Mammogram — left medio-lateral oblique. 37-year-old patient.
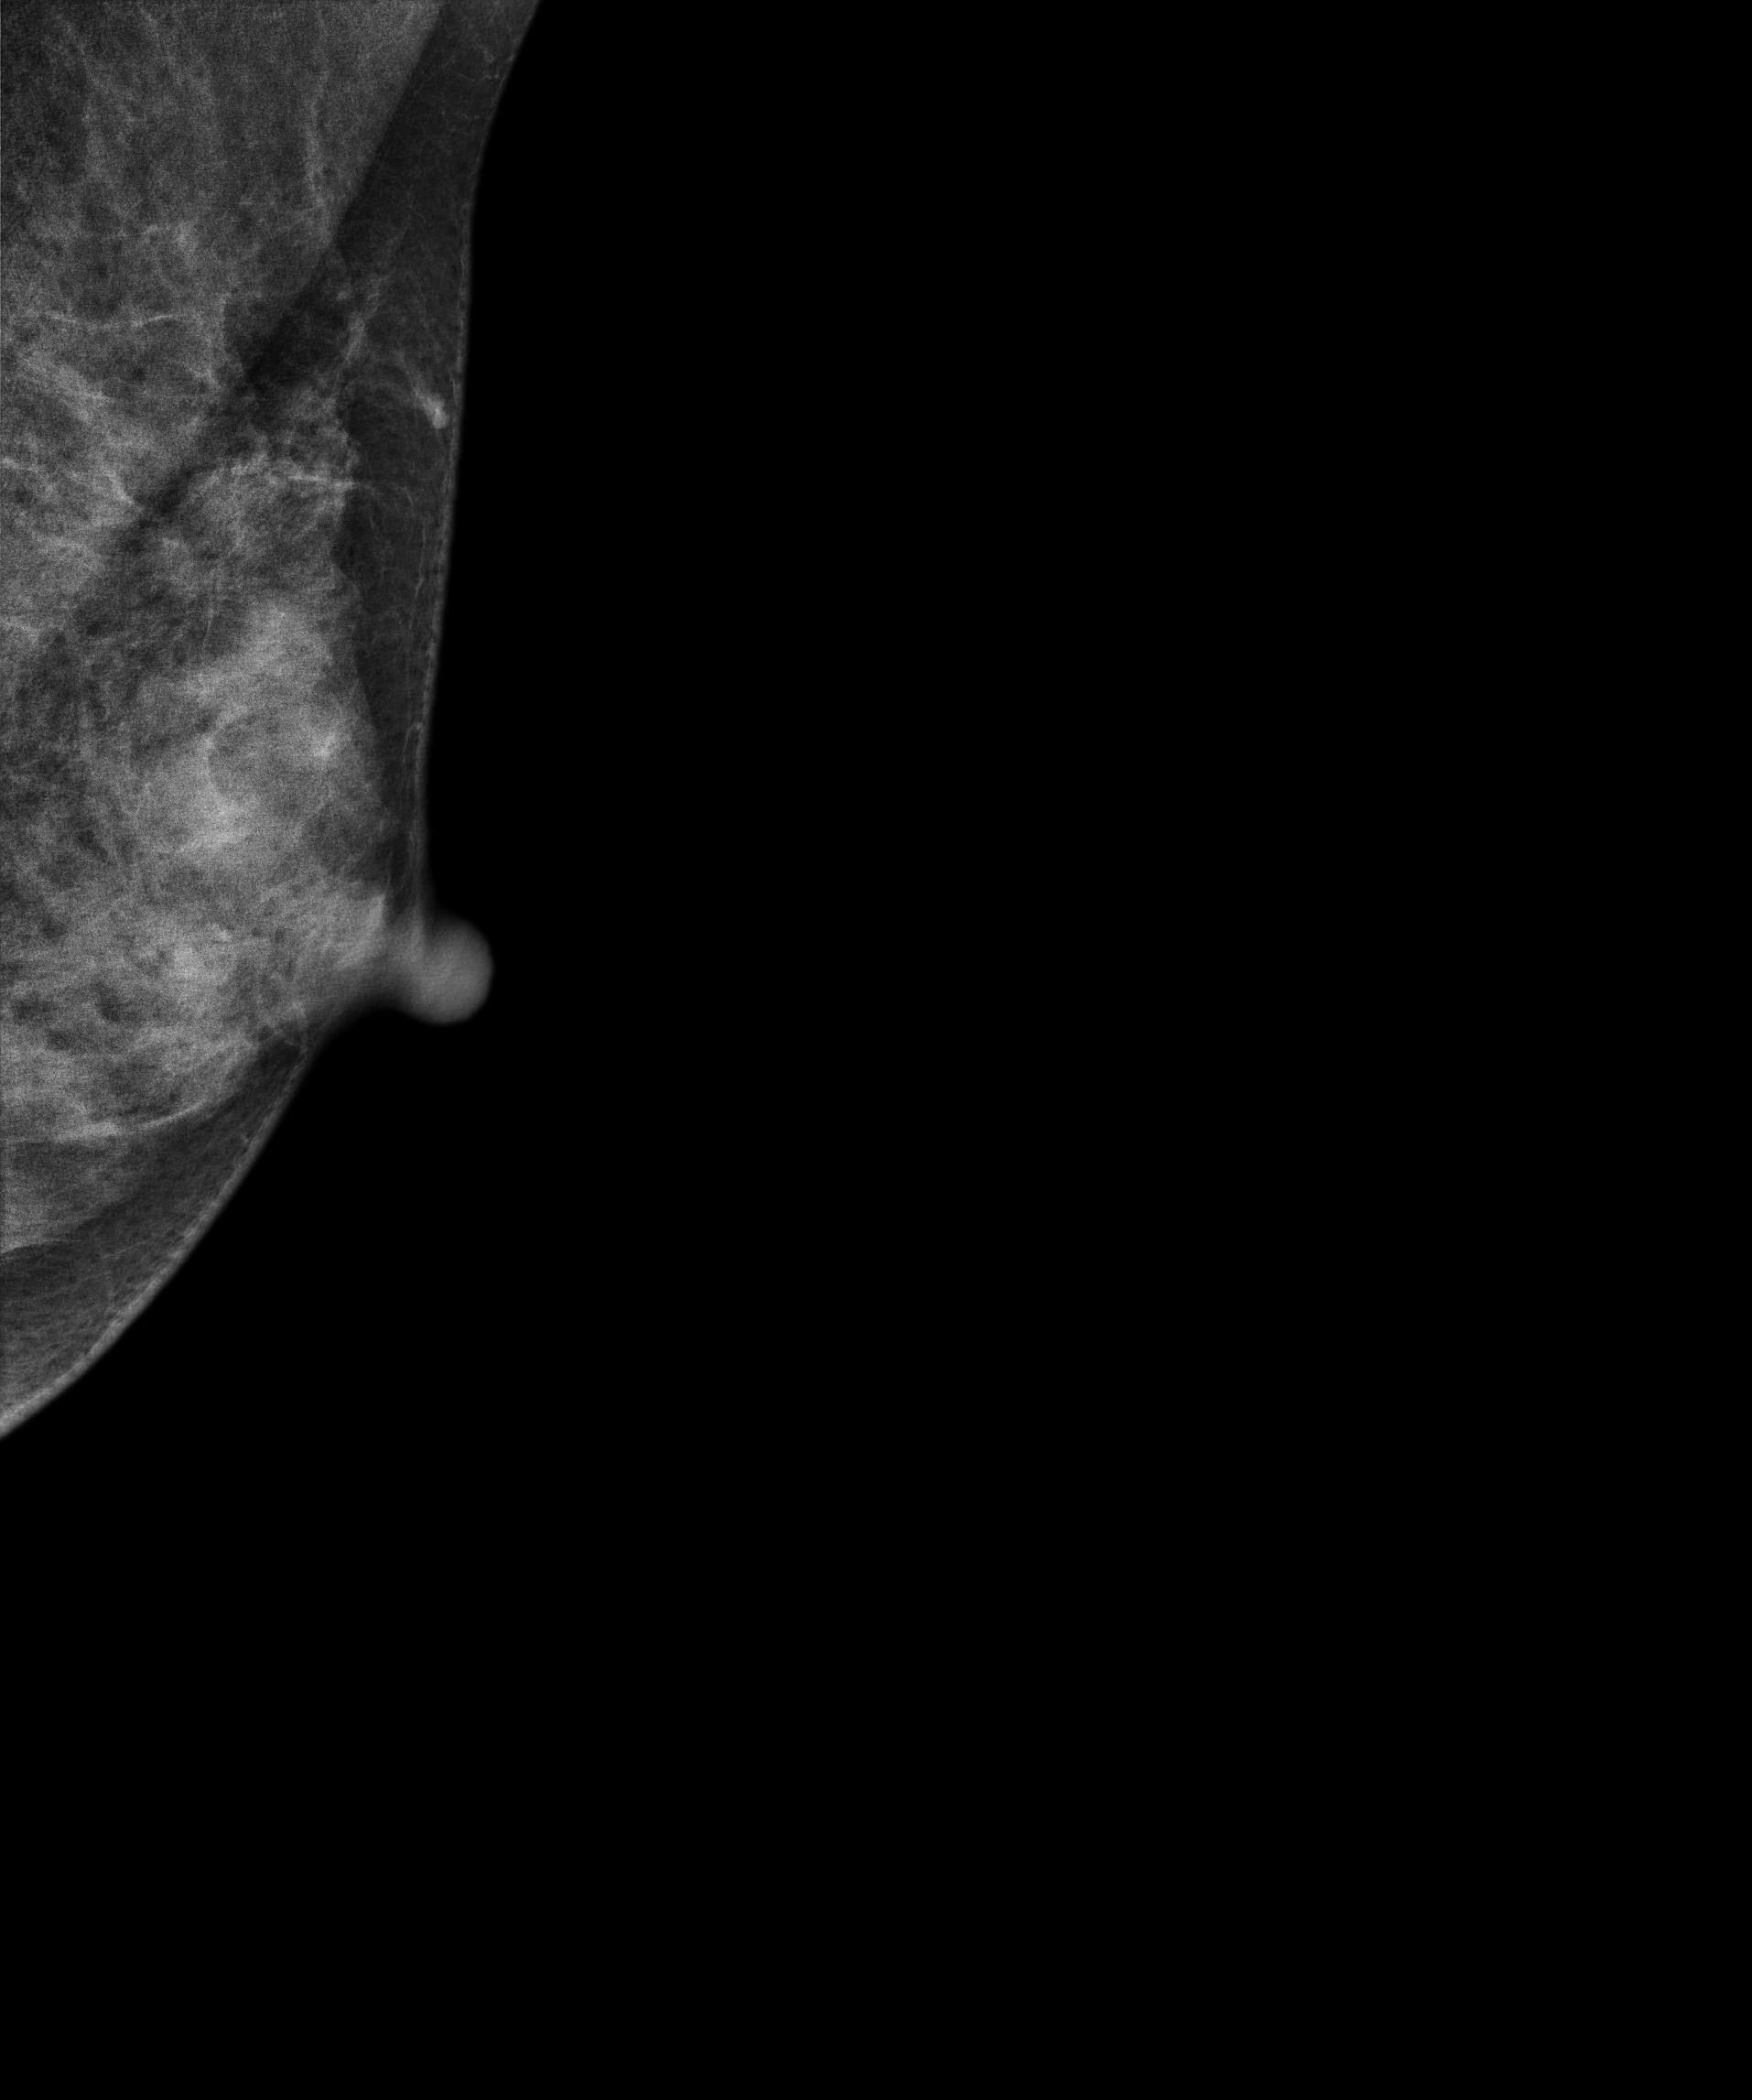
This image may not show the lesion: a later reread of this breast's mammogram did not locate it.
This breast has a mass, pathology-confirmed benign.